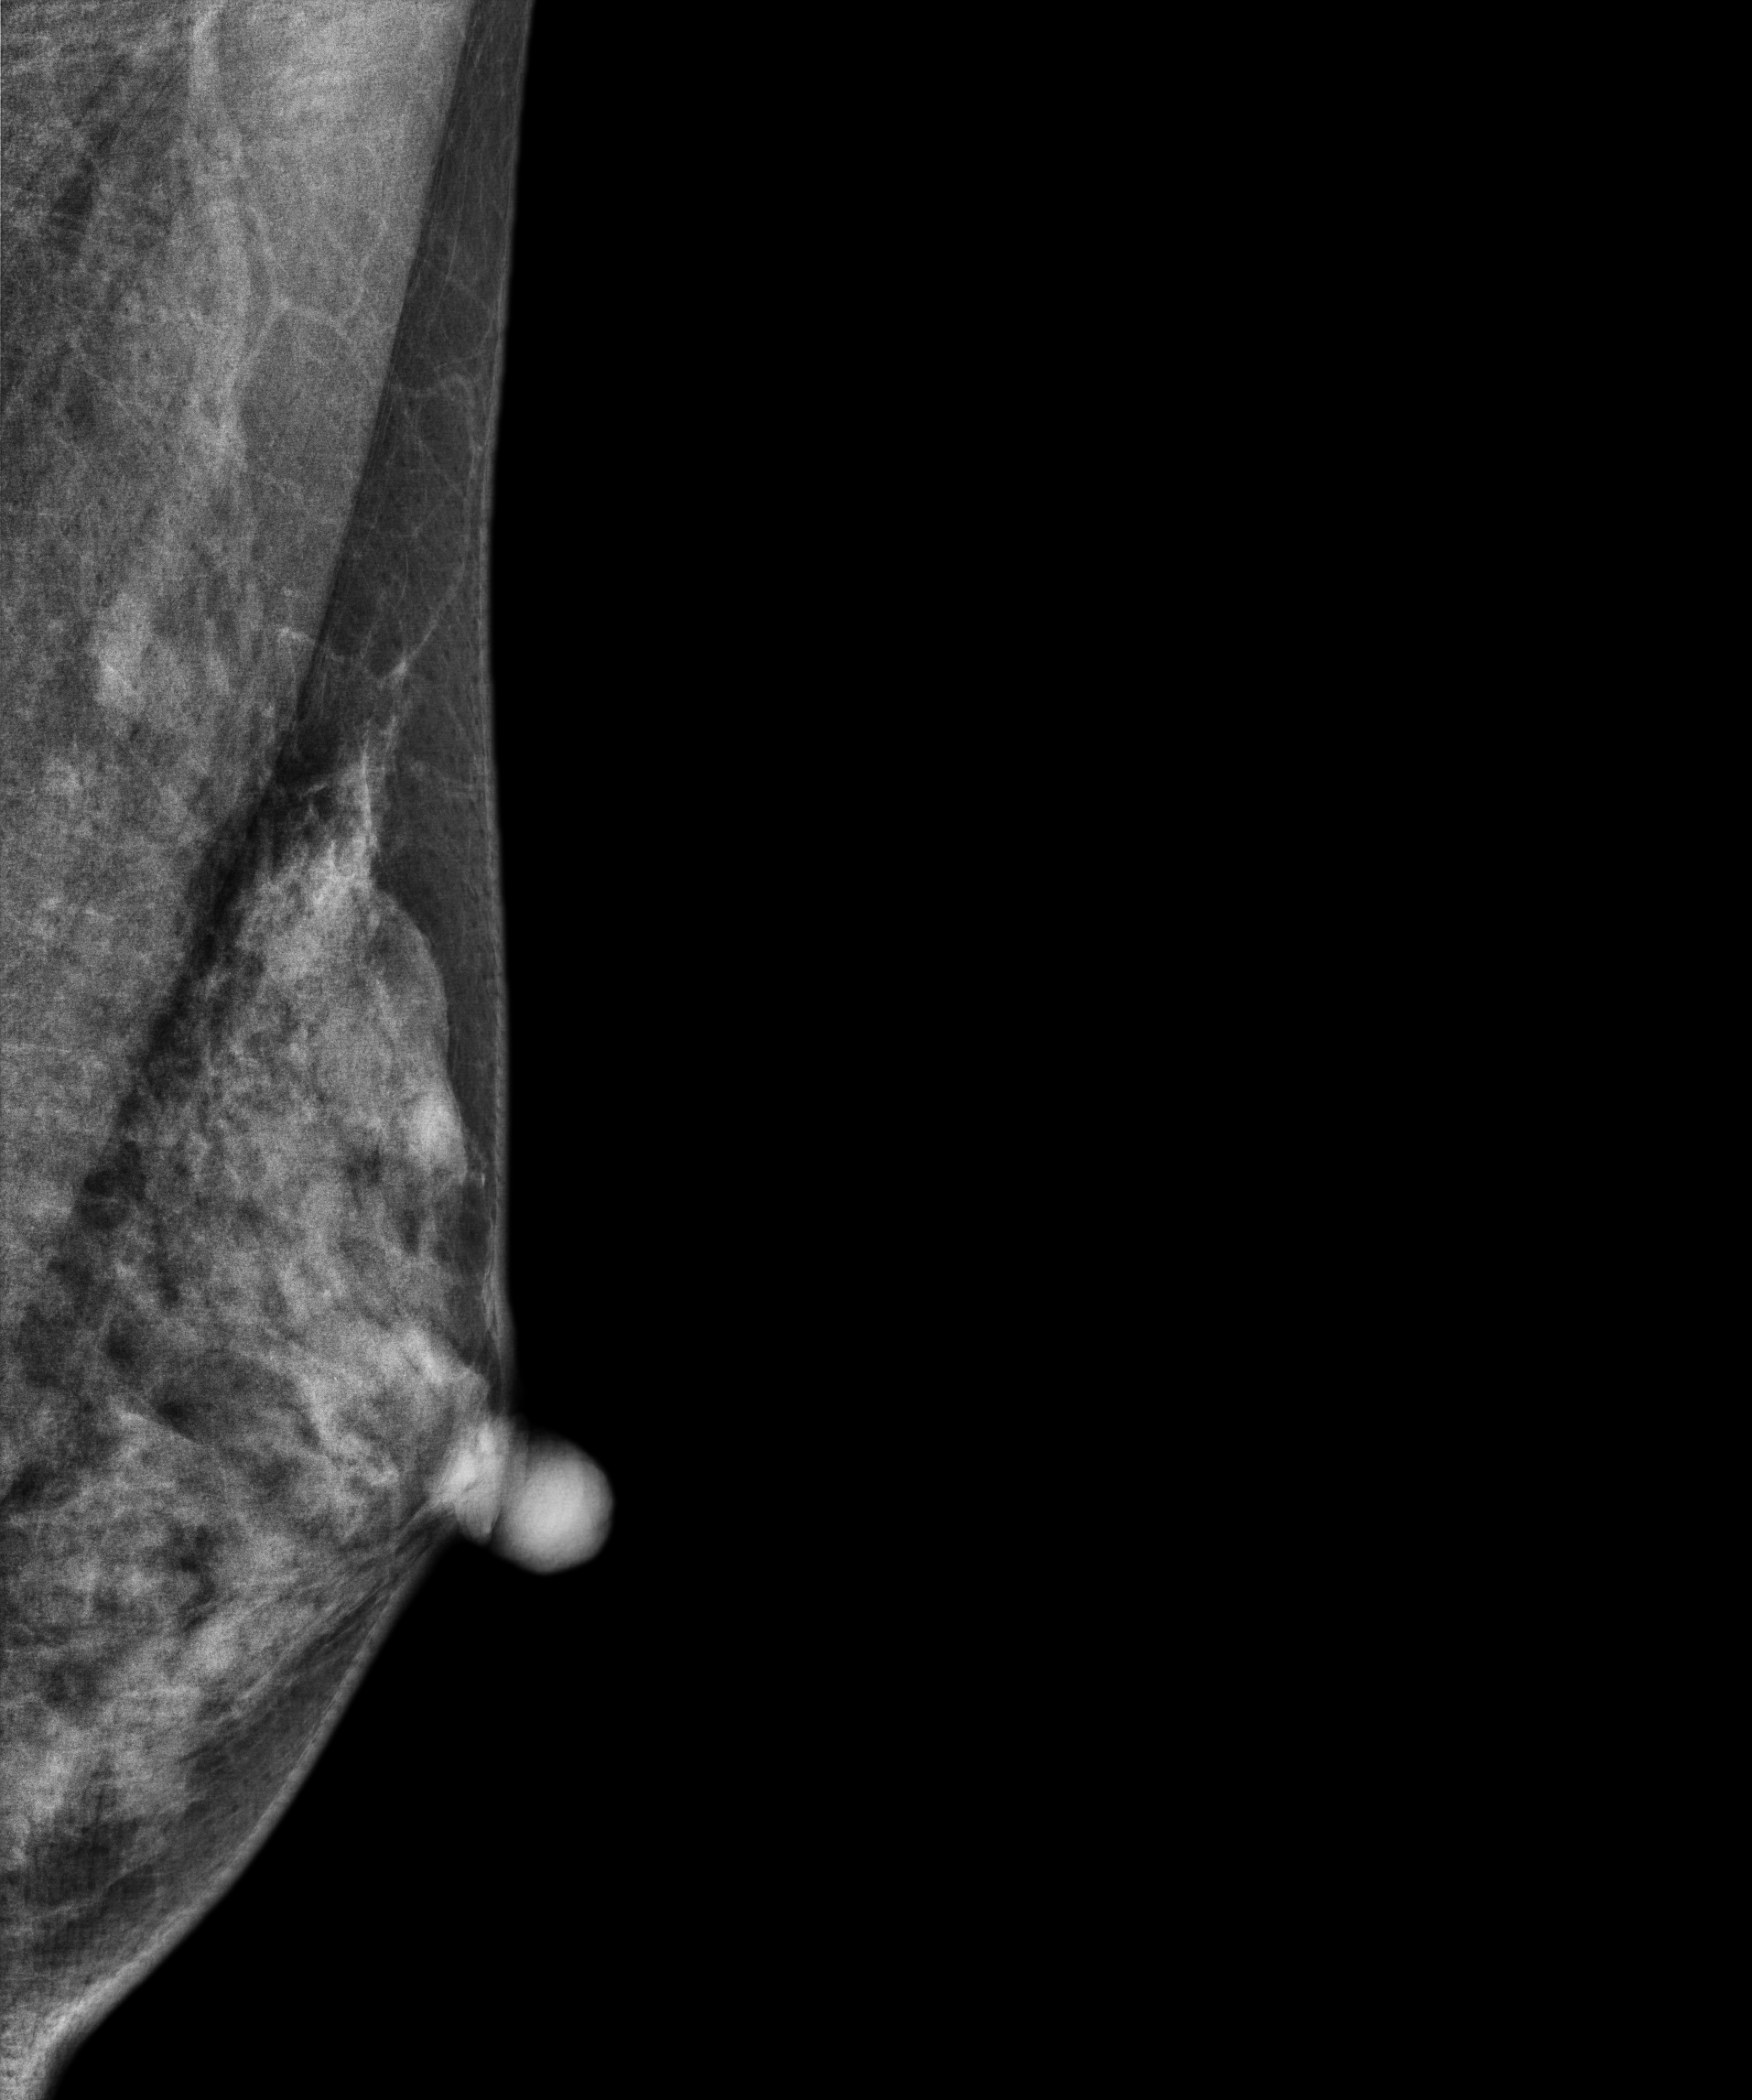
Left-breast mammogram, medio-lateral oblique. Patient age 49.
This breast has calcifications, biopsy-proven benign.